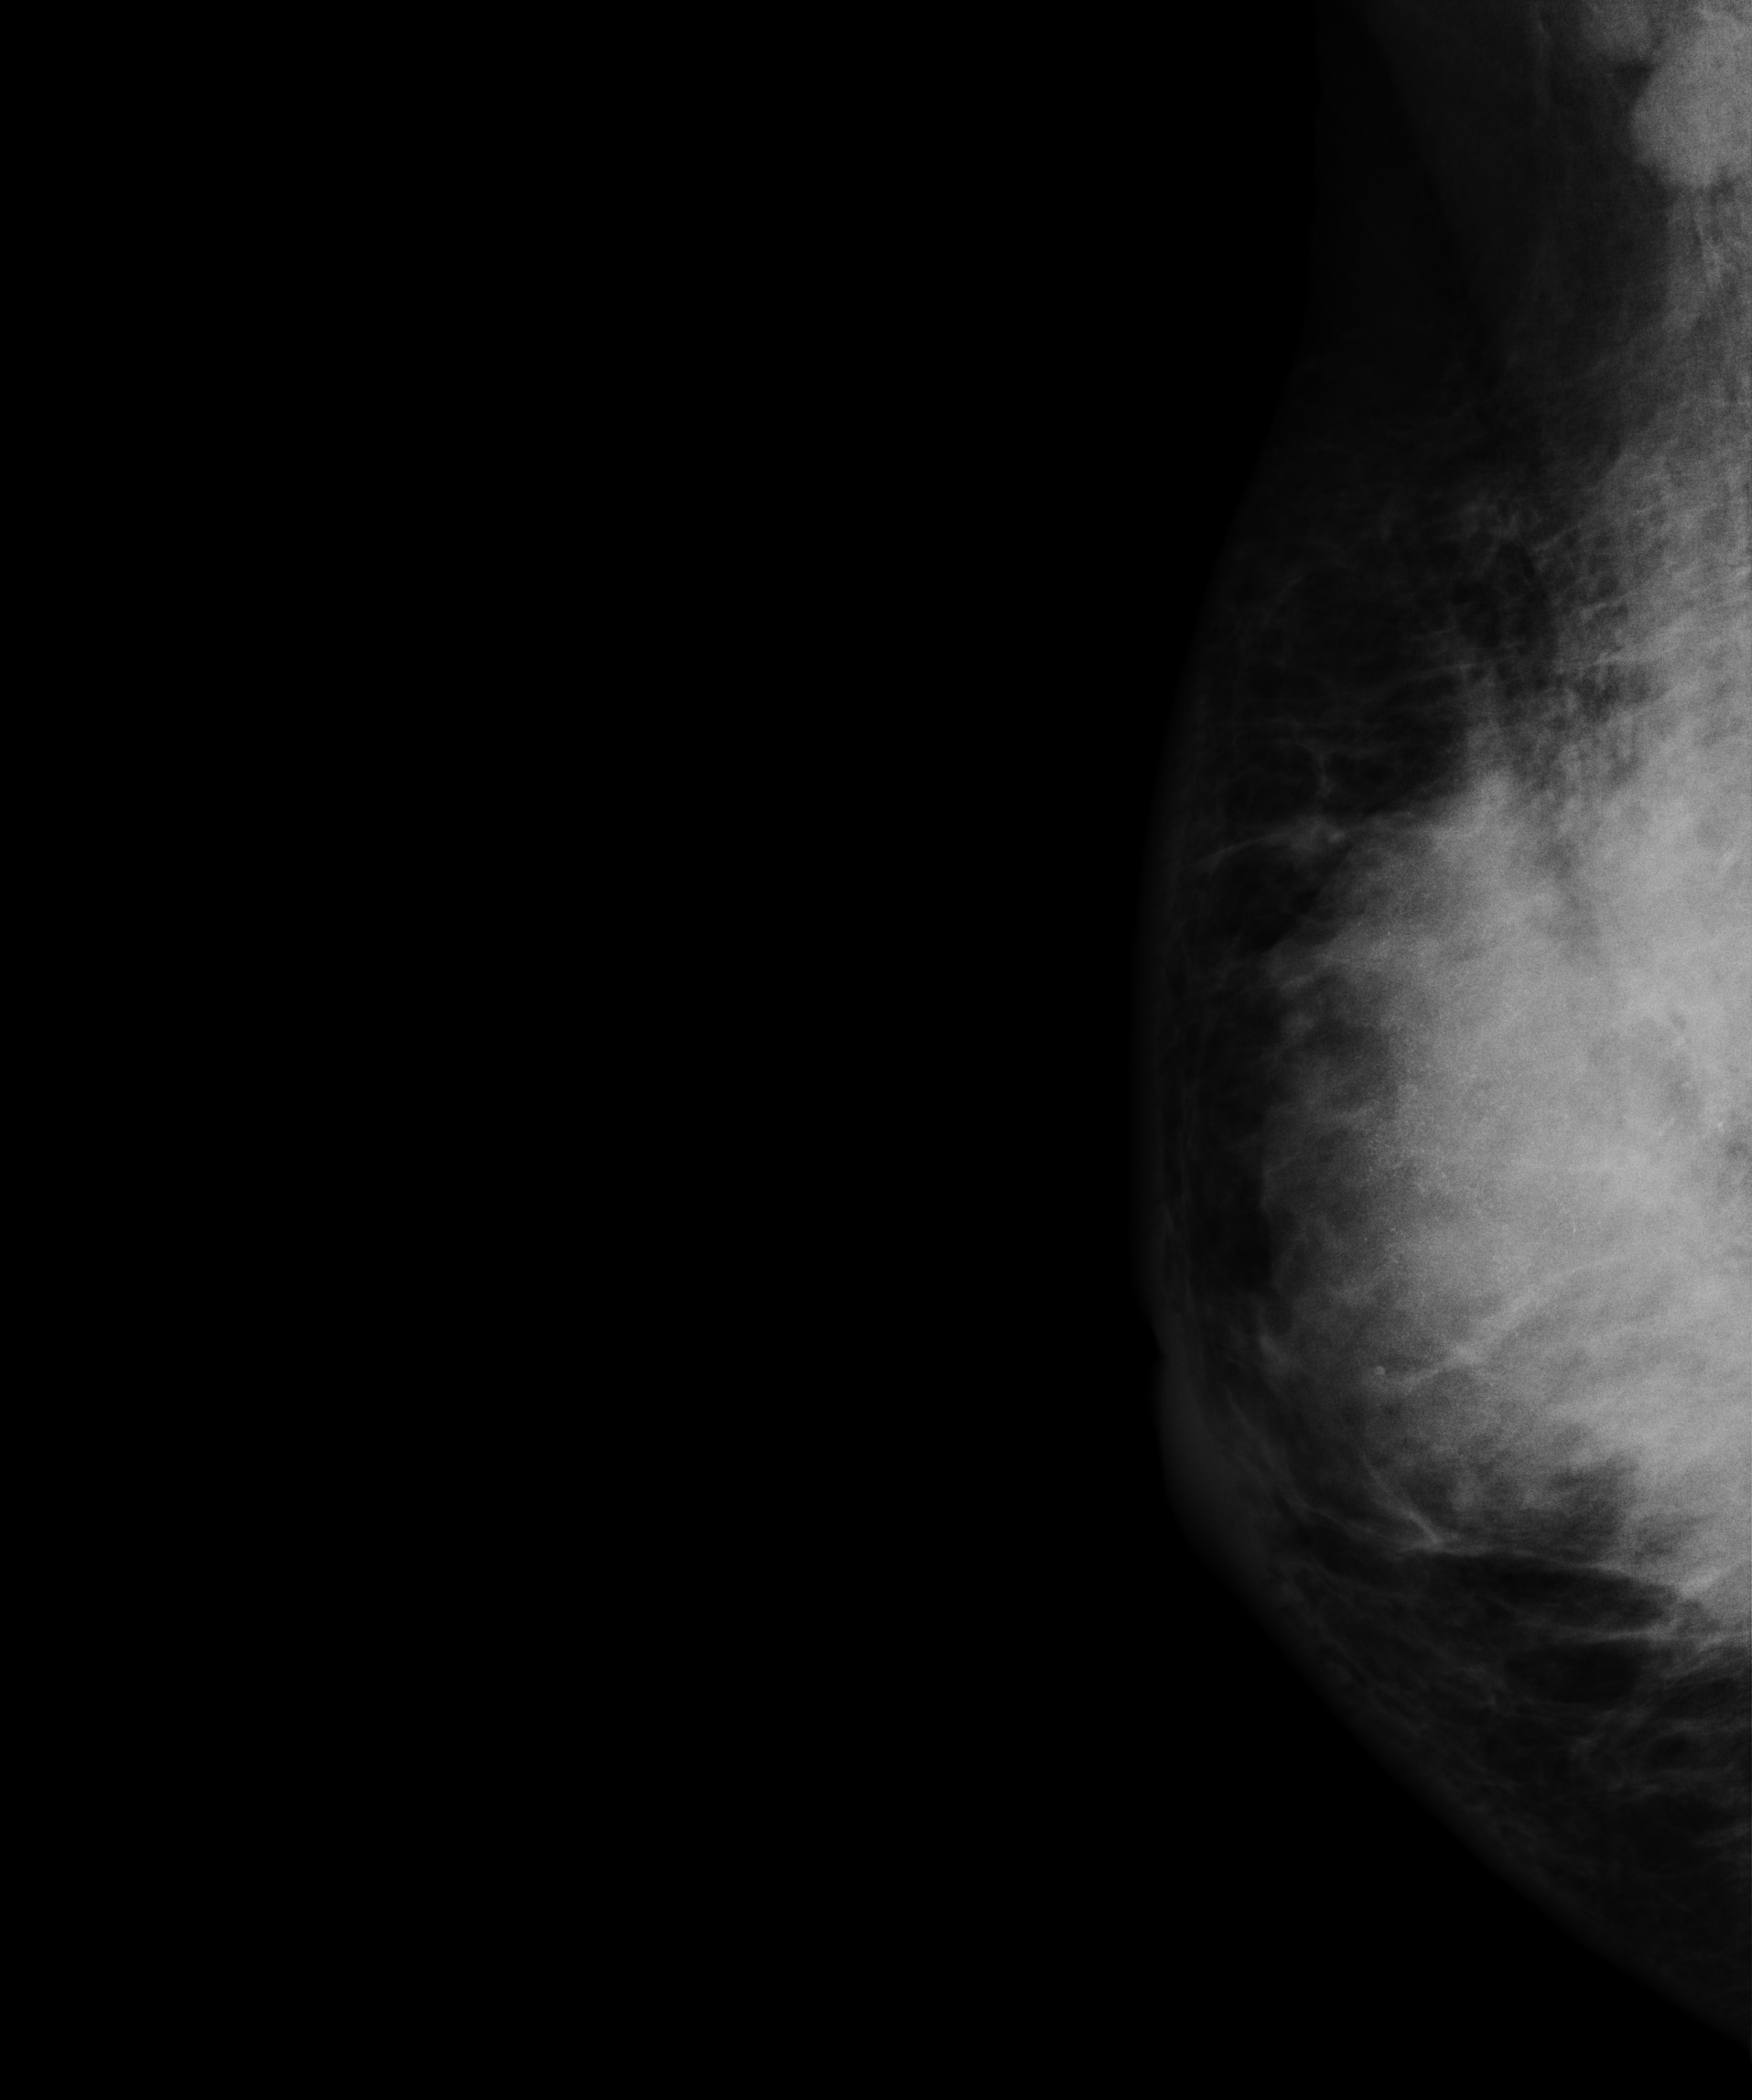
Mammogram, right breast, medio-lateral oblique view. 48-year-old patient.
This breast has a mass and calcifications, pathology-confirmed malignant. Molecular subtype: luminal B.